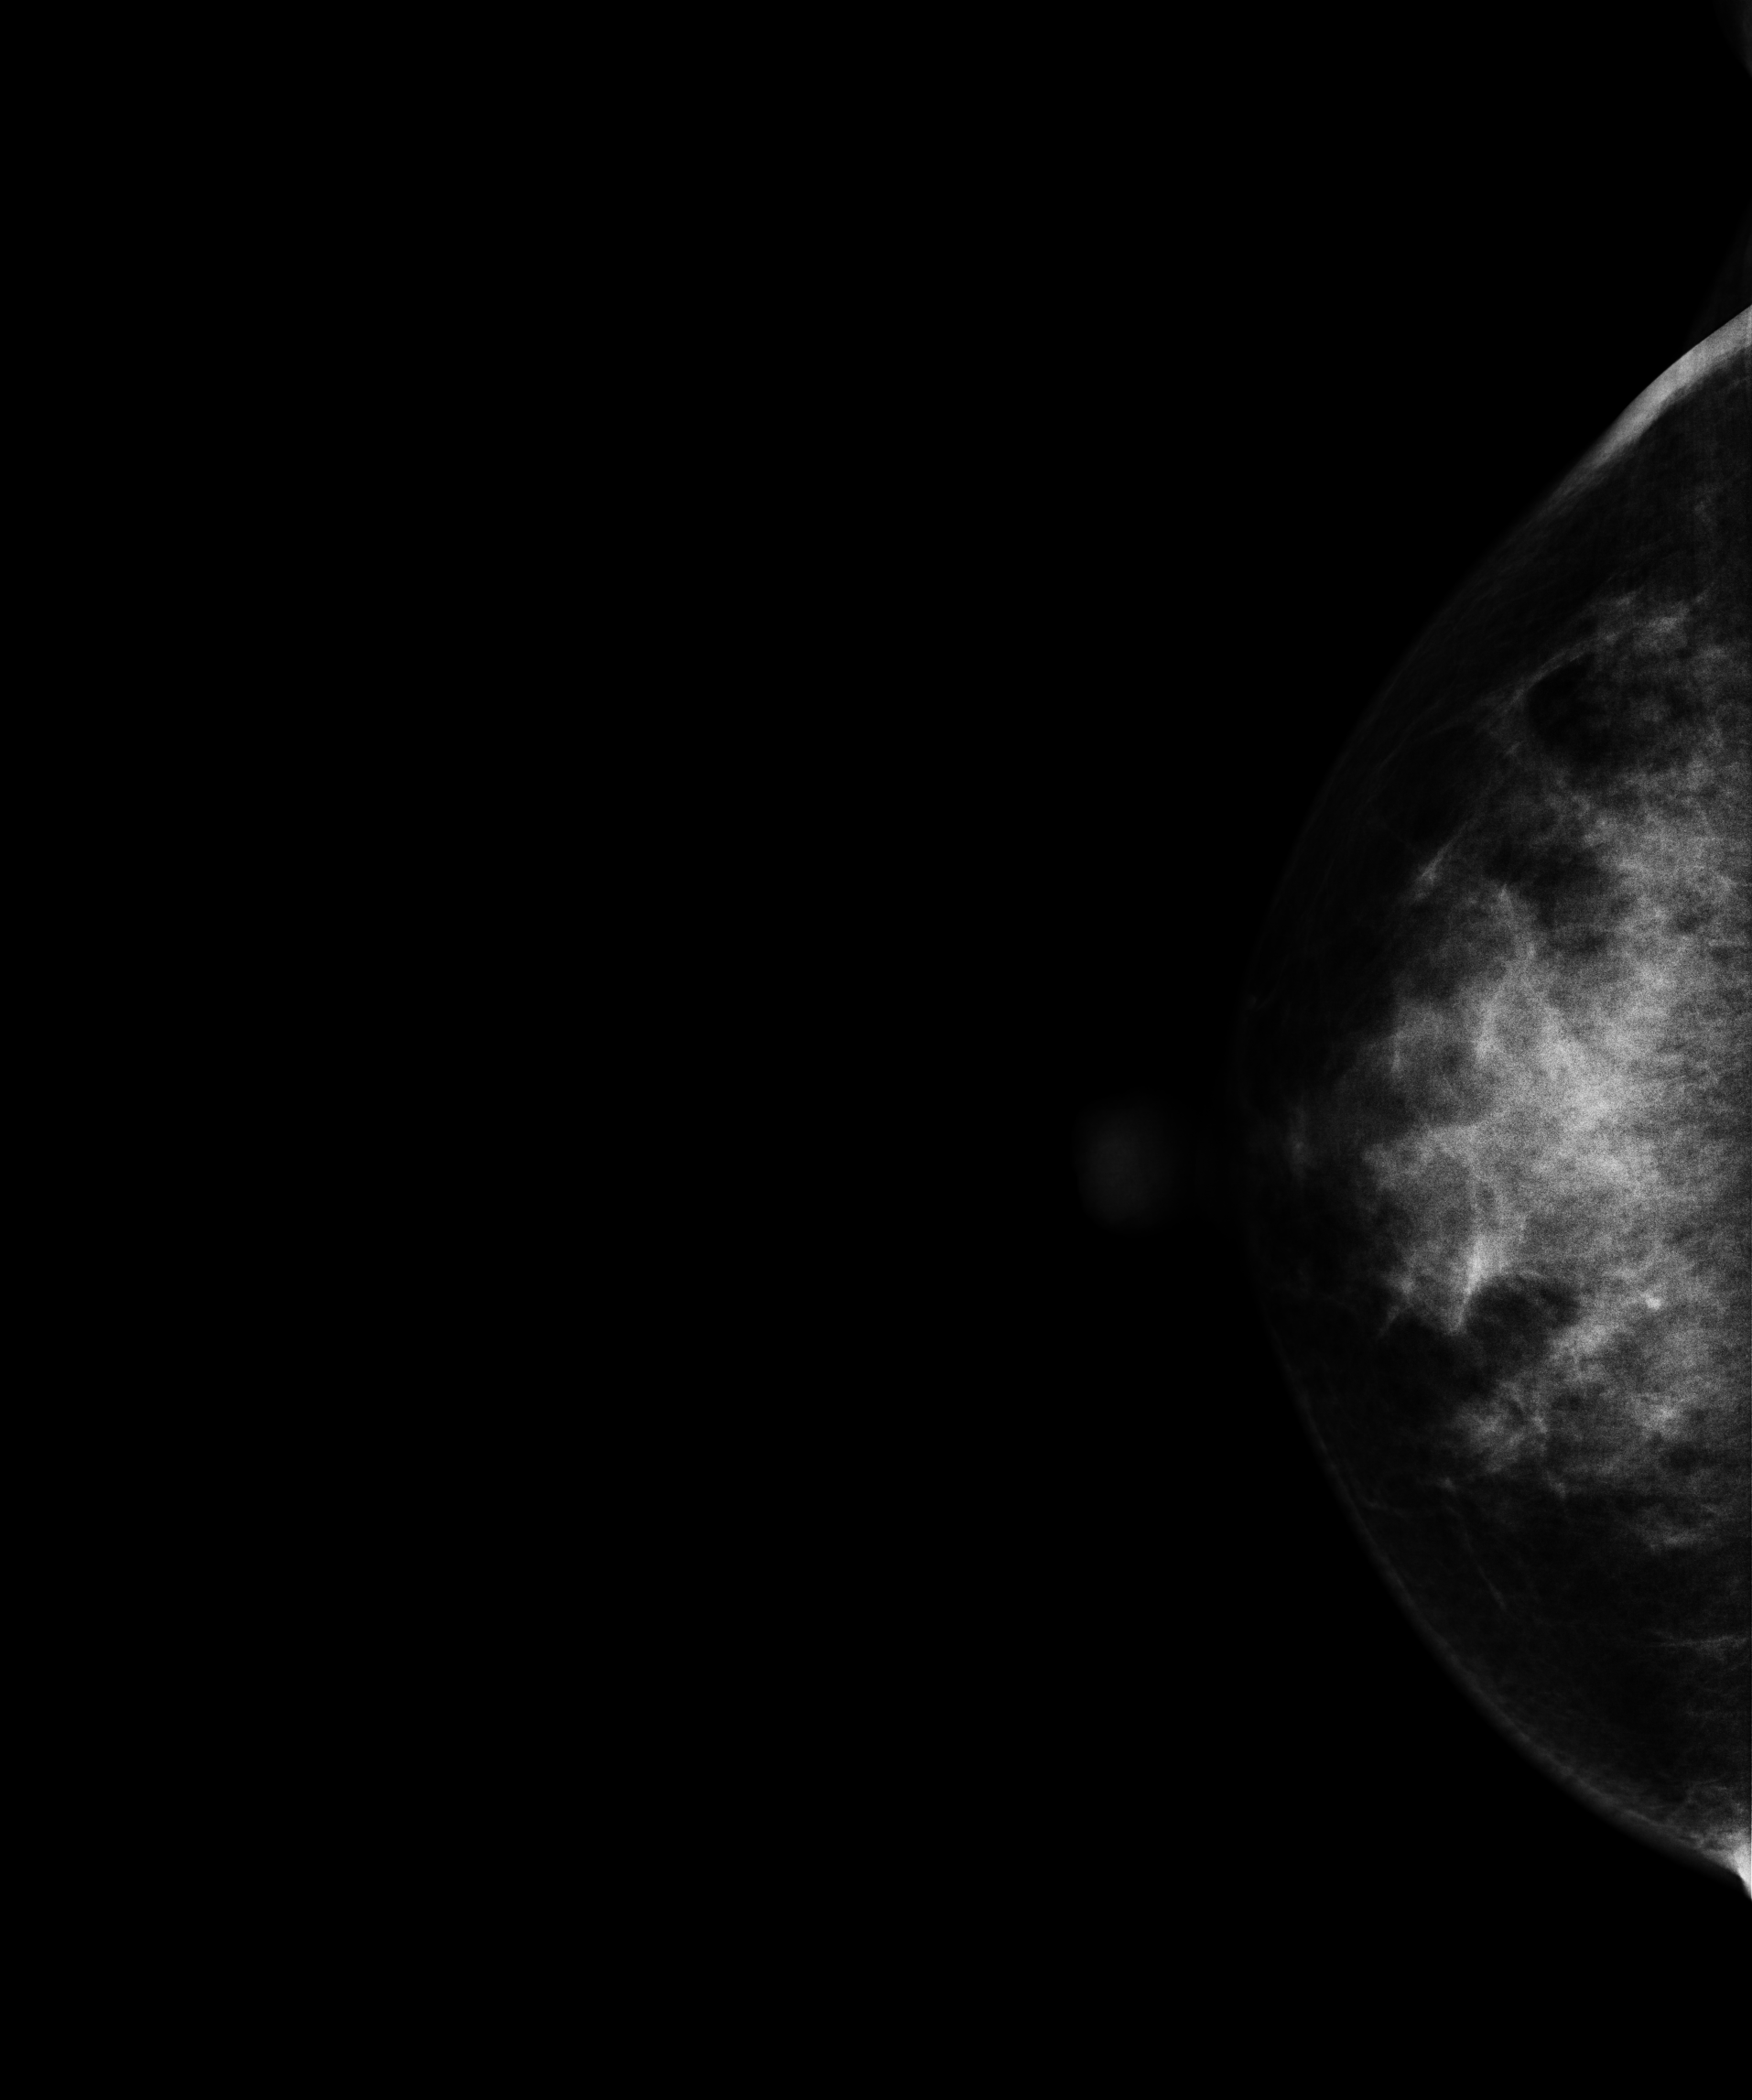
Mammogram — right CC. 46 y/o patient.
Contralateral breast — no documented abnormality on this side.